Right-breast mammogram, MLO. Patient age 53.
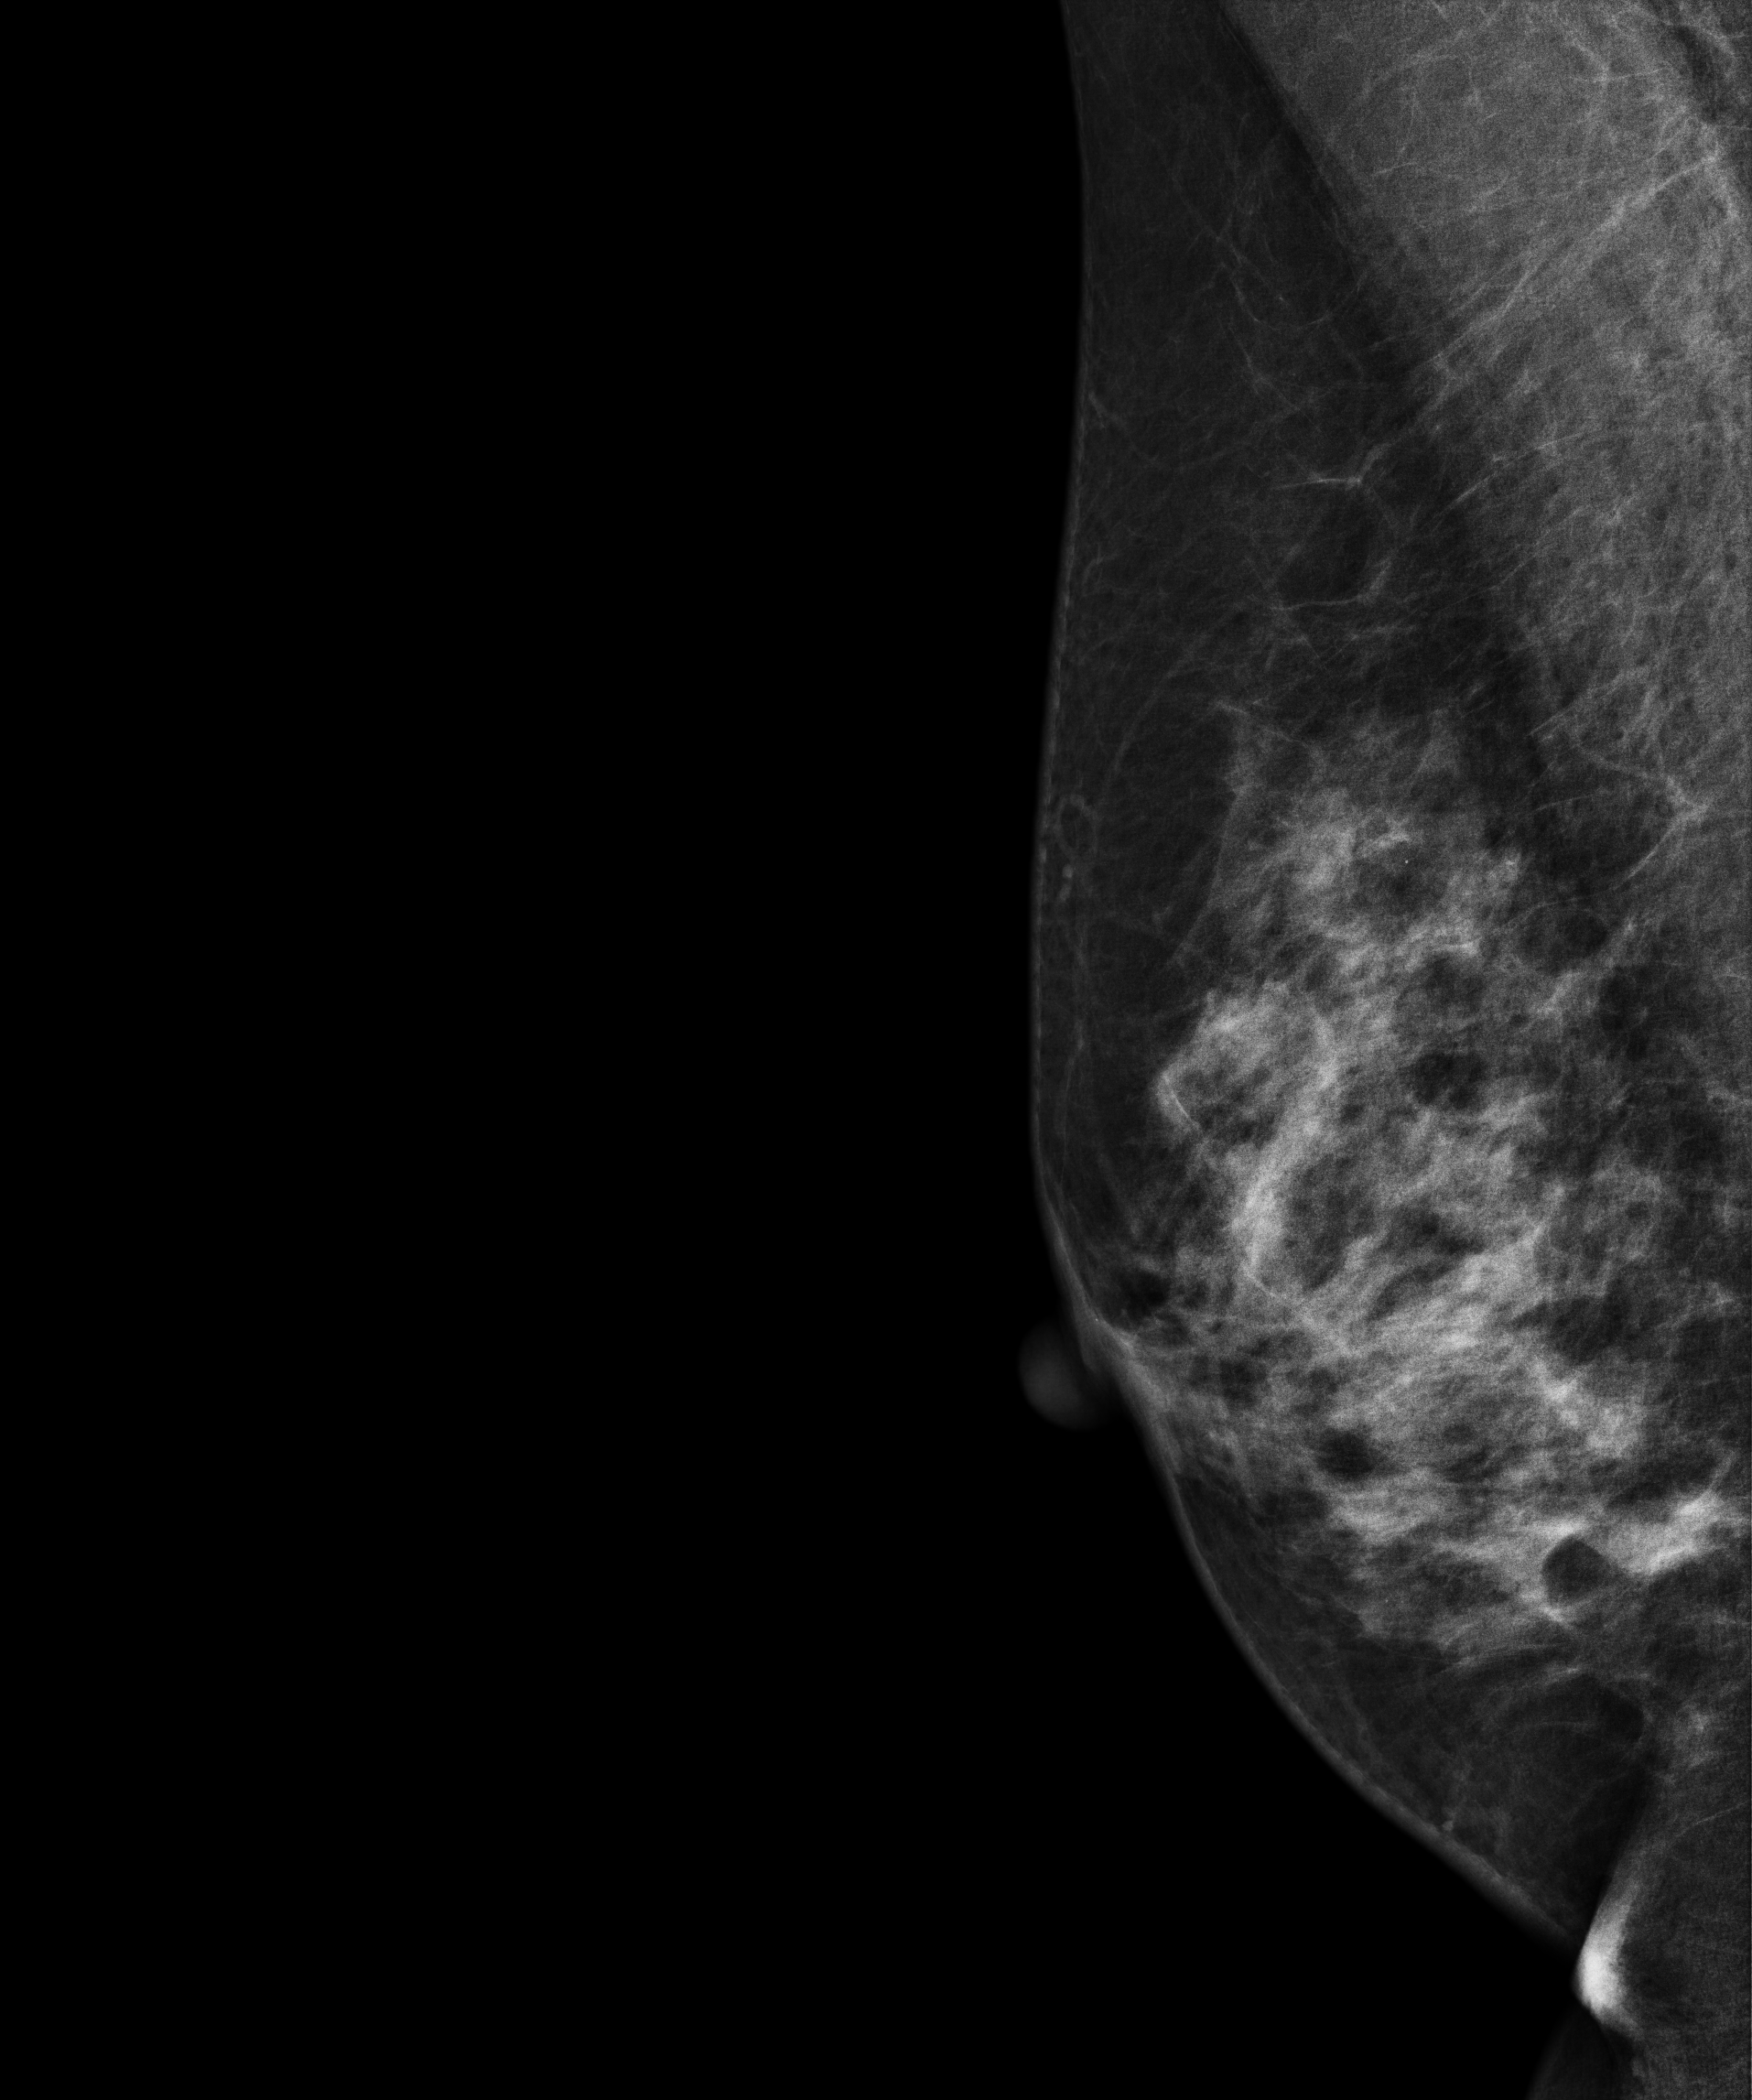
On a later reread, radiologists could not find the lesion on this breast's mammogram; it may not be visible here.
This breast has a mass, biopsy-confirmed benign.